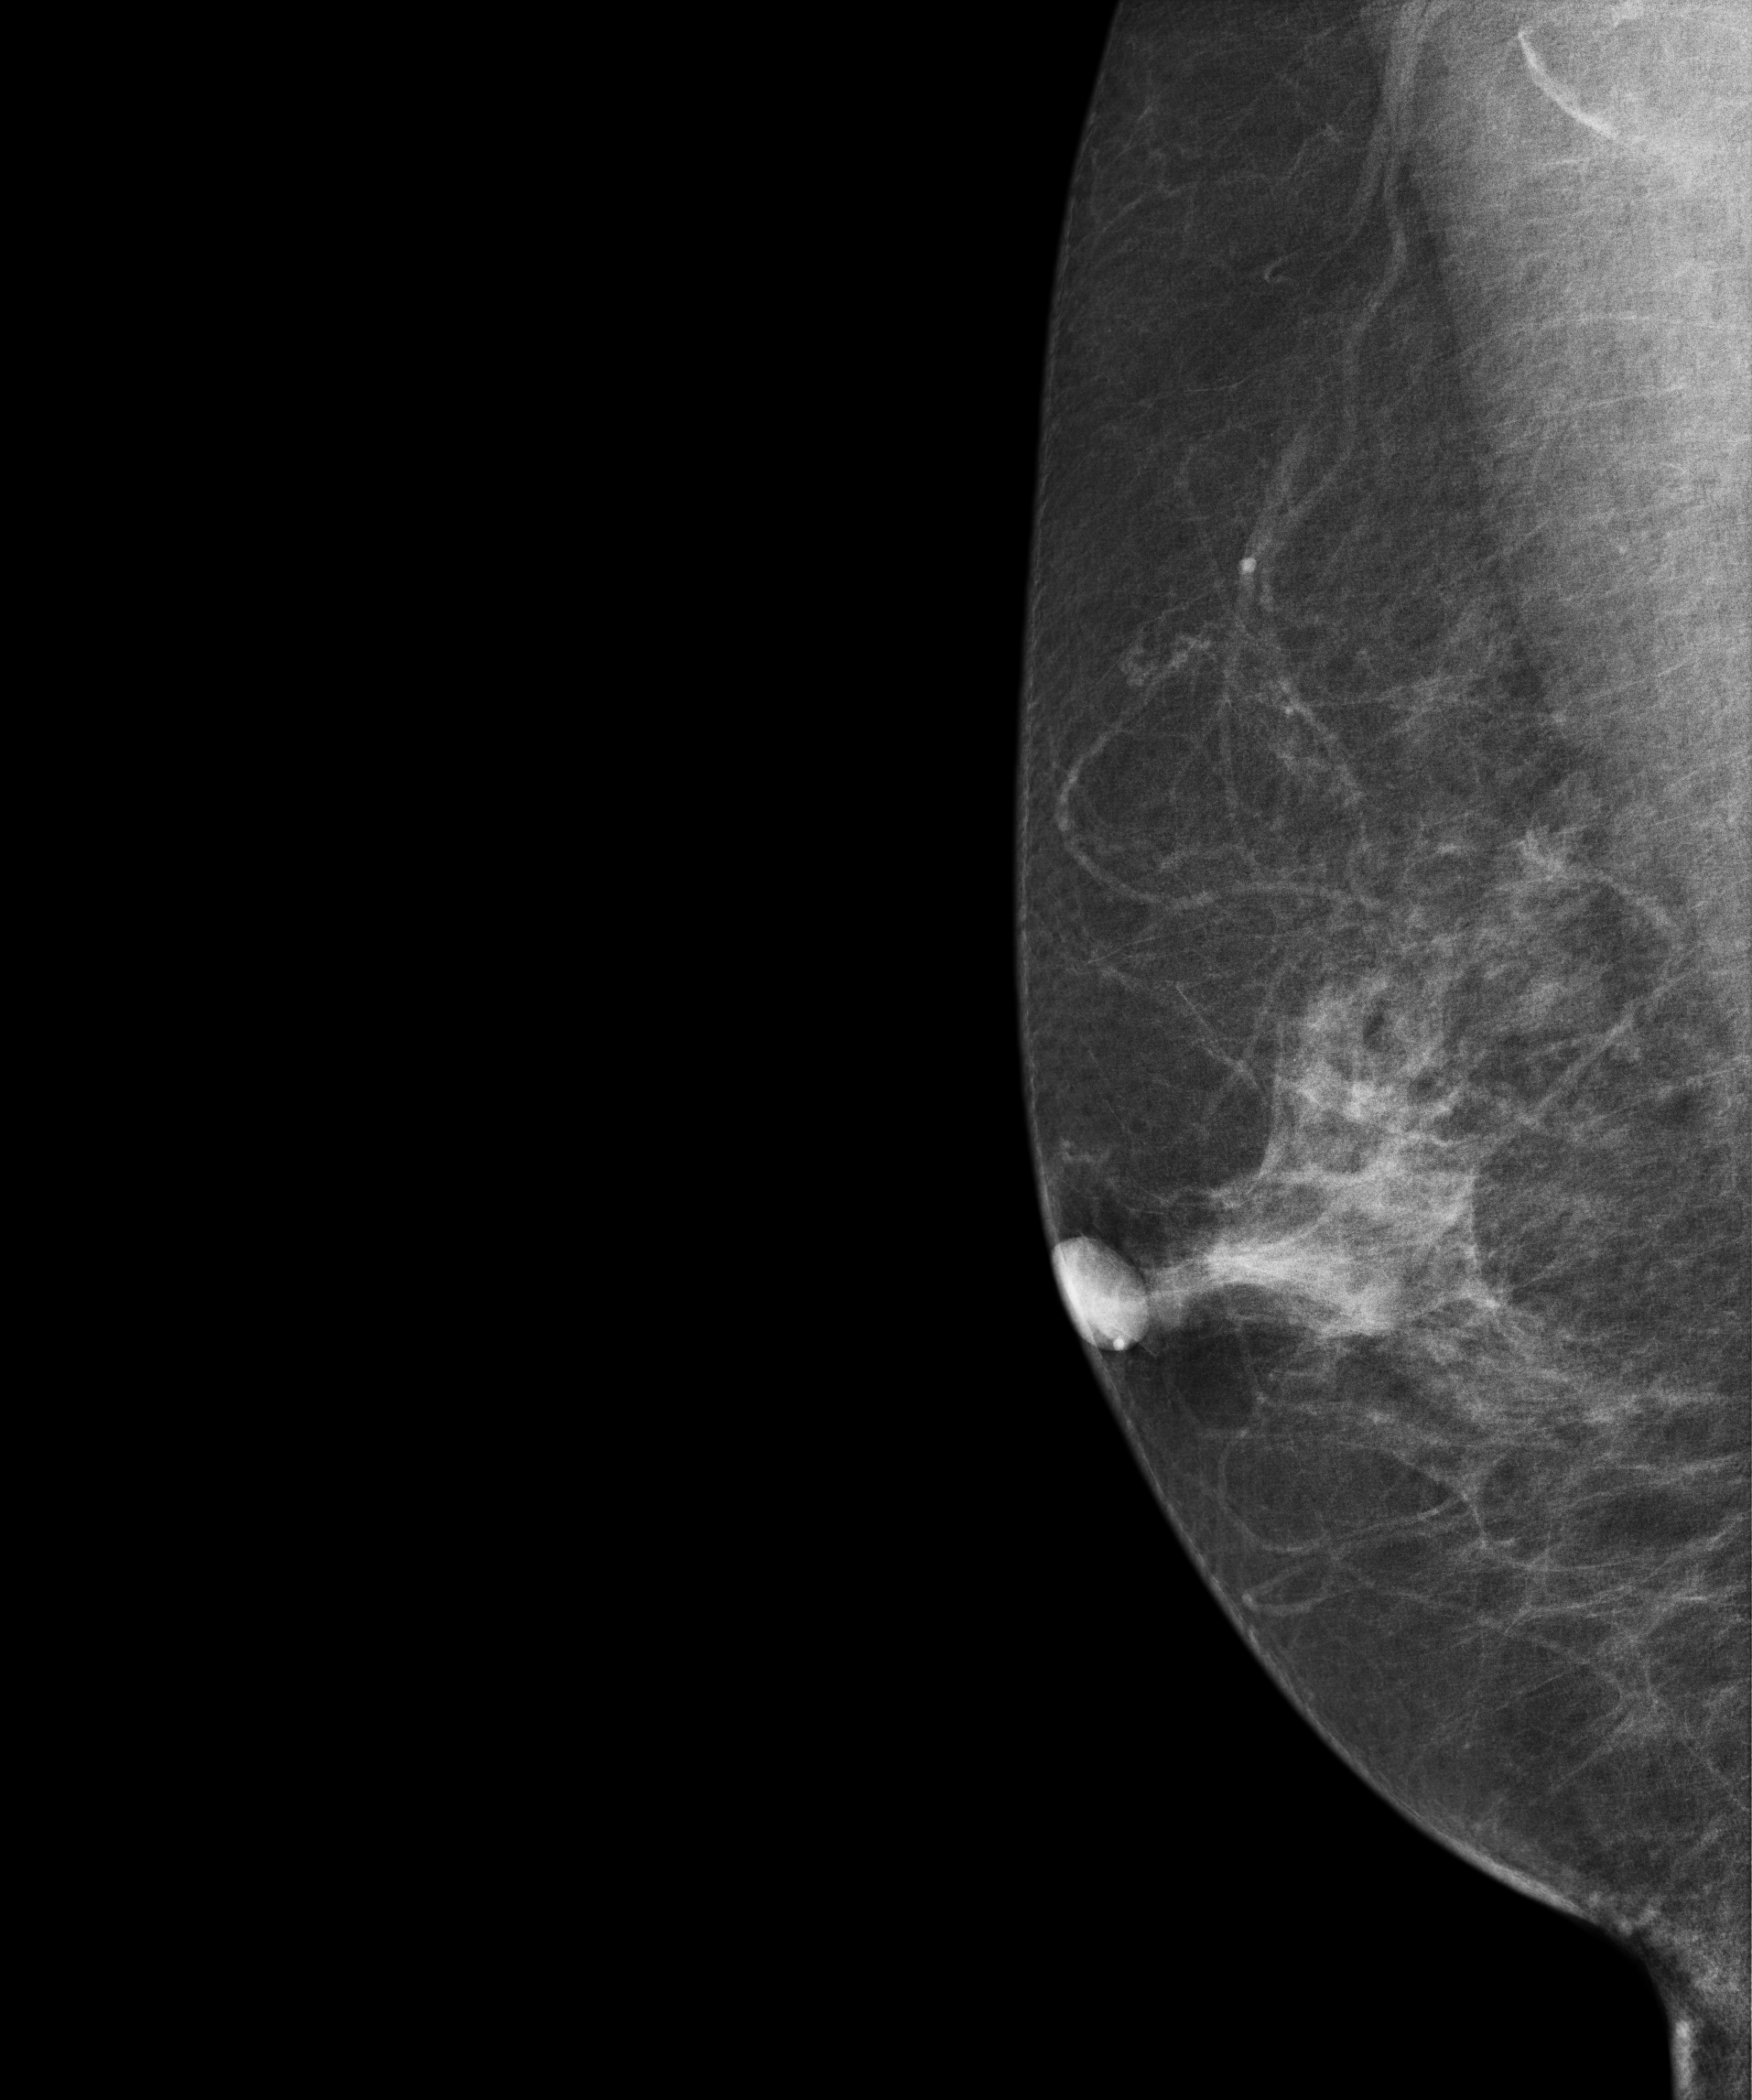
Digital mammography. Right breast, medio-lateral oblique projection. Patient age 58.
Contralateral breast — no documented abnormality on this side.